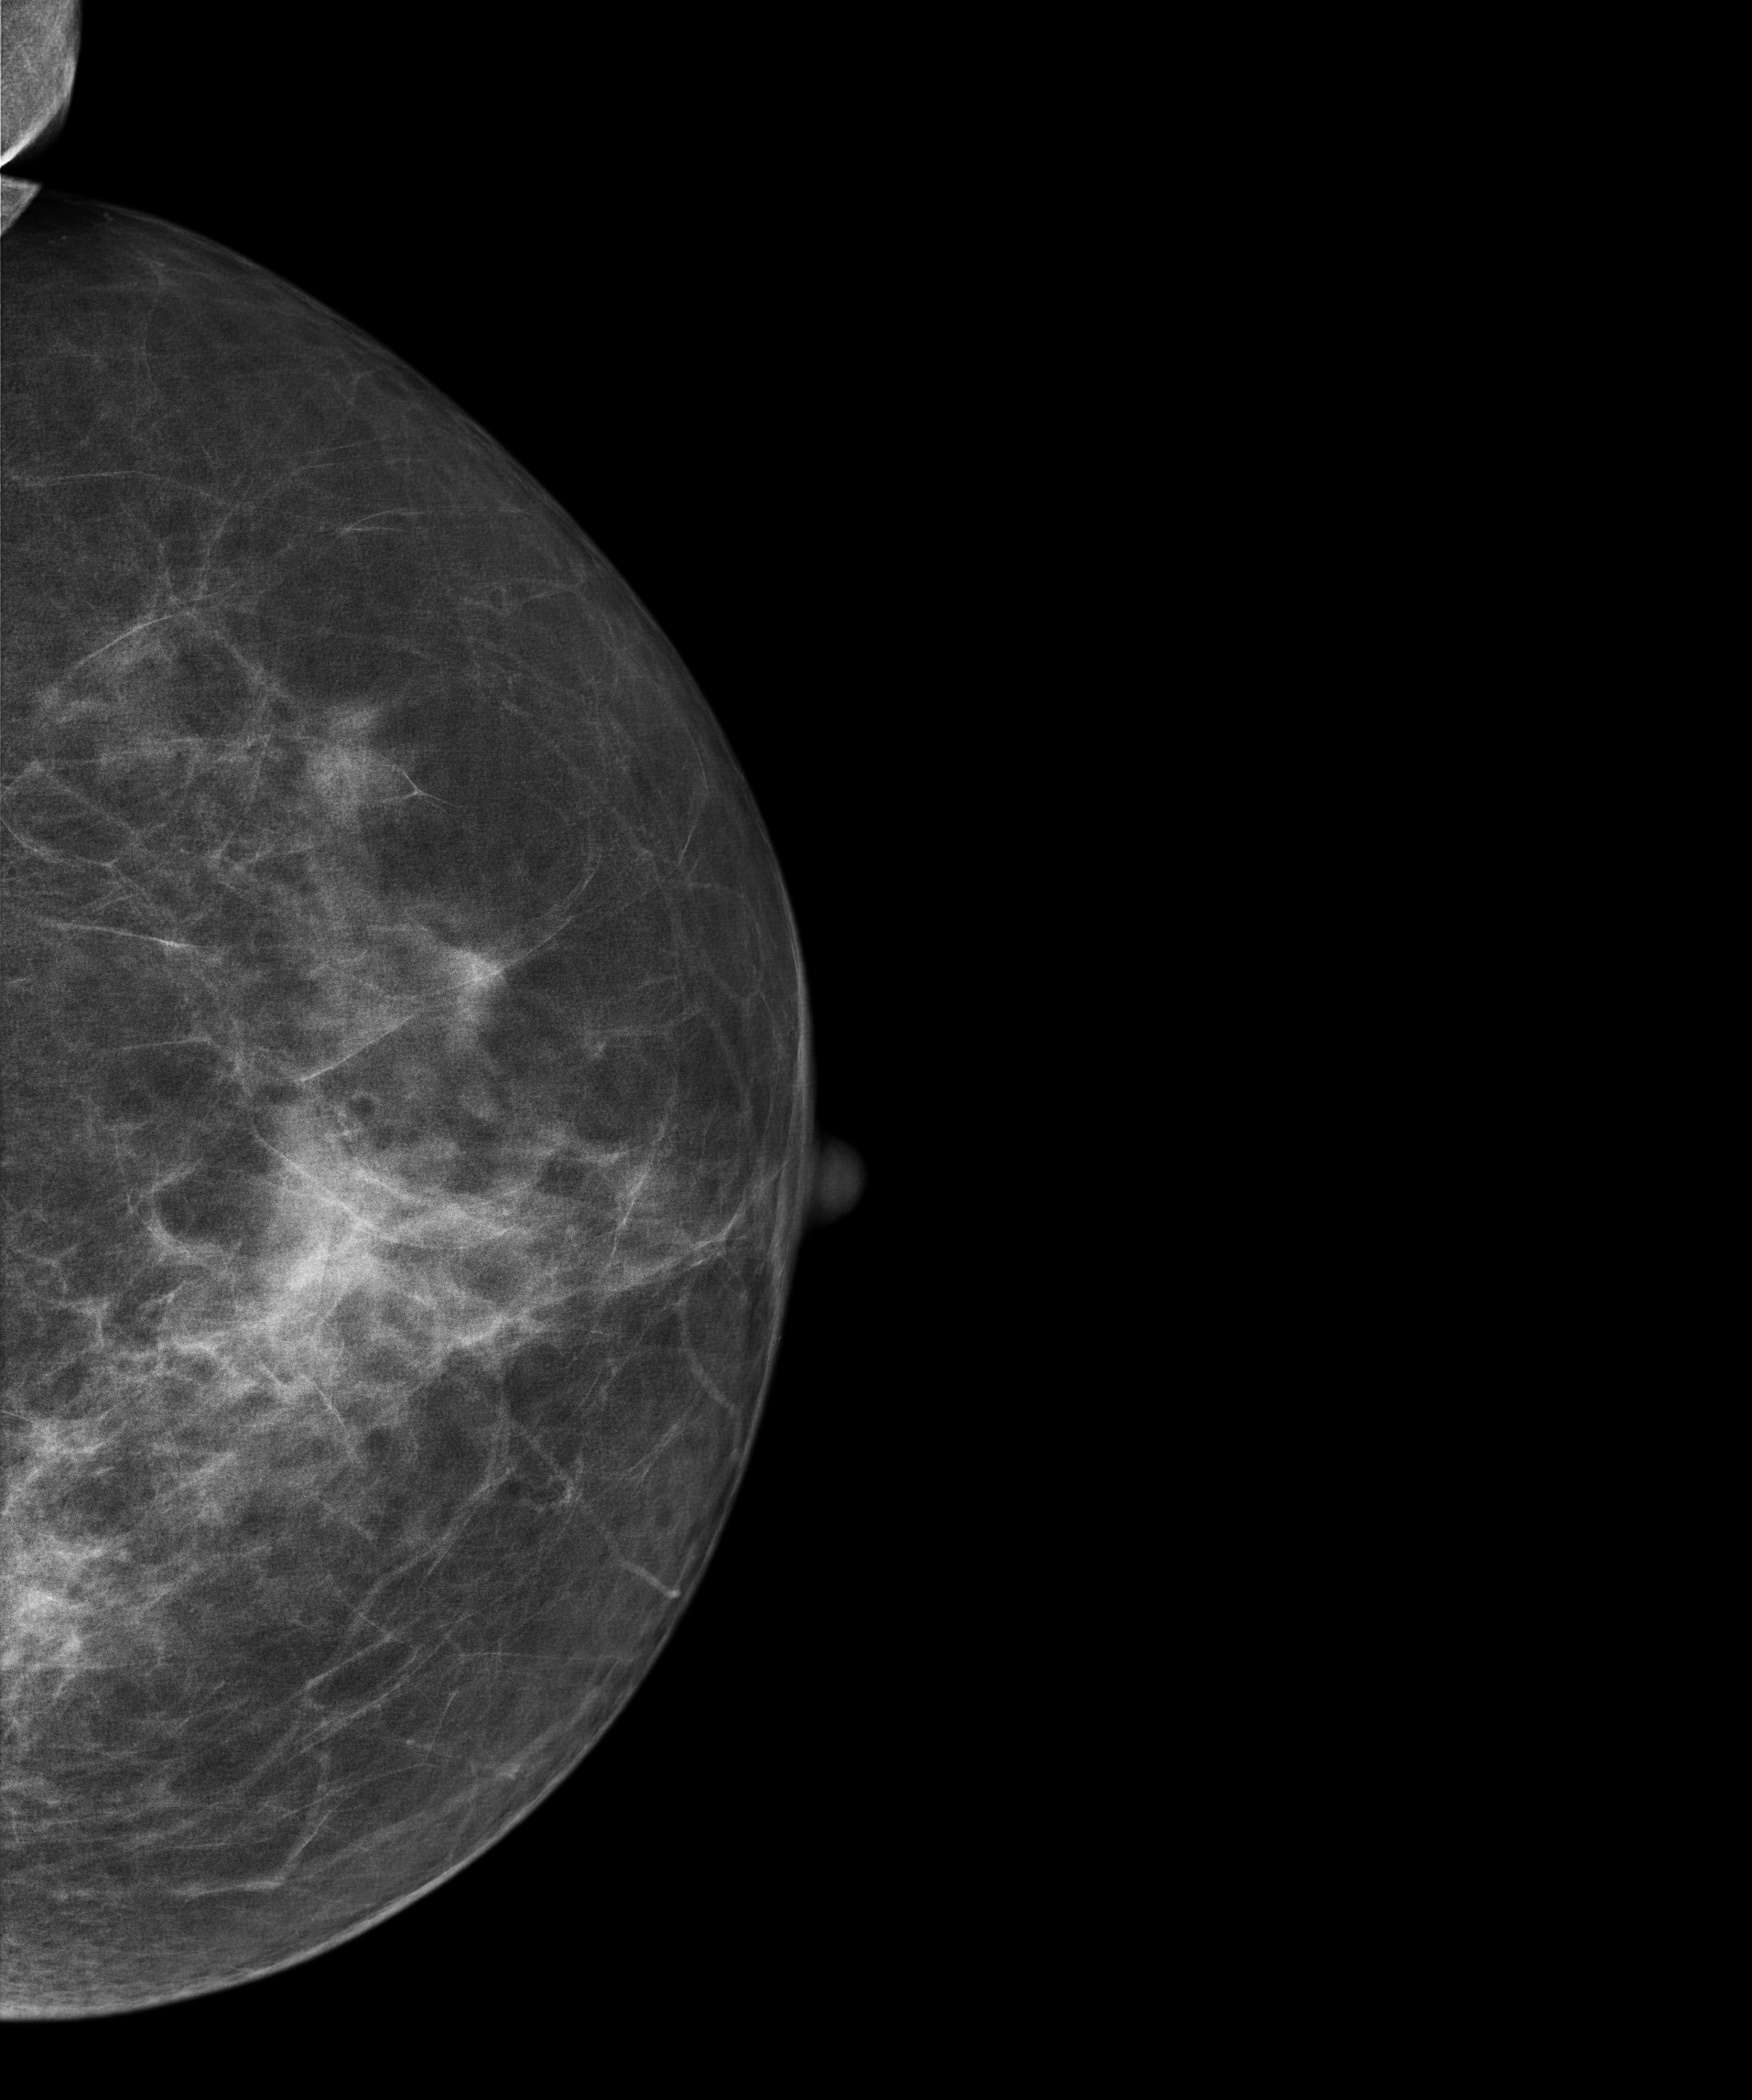
Mammogram — left cranio-caudal. 61 y/o patient.
This breast has a mass, histologically confirmed malignant.